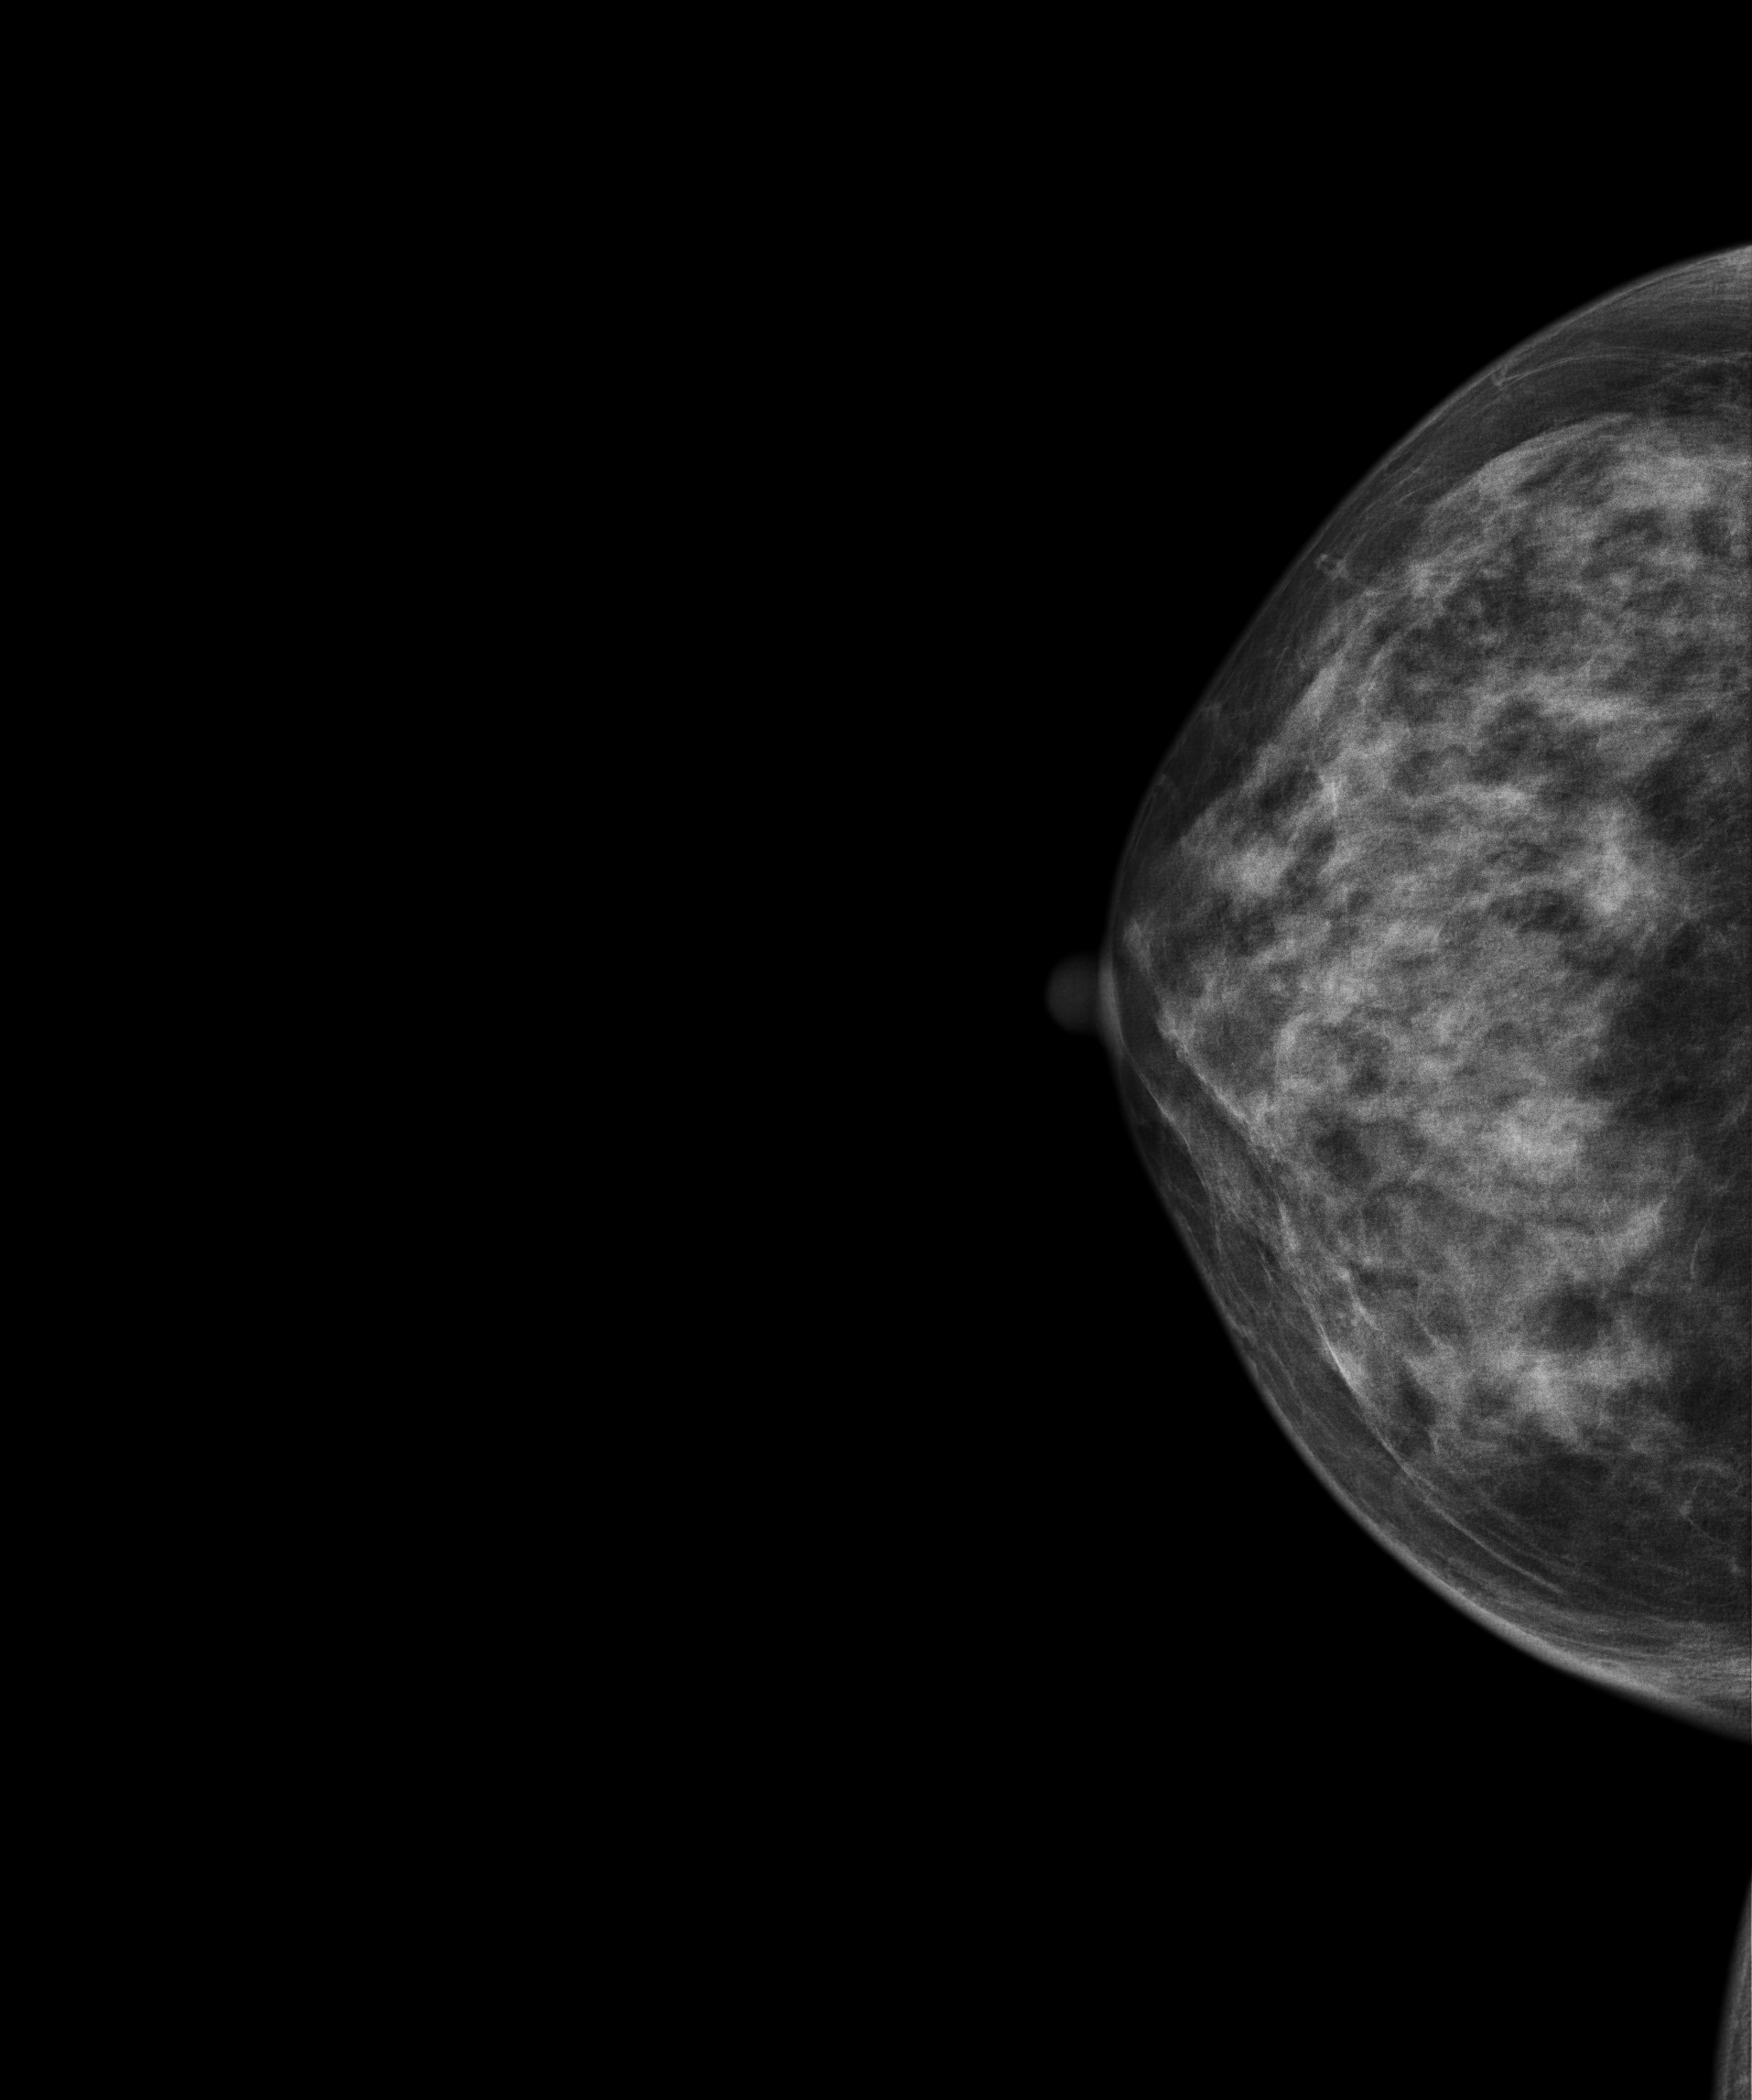
Right-breast mammogram, cranio-caudal. 50 y/o patient.
This breast has a mass, biopsy-confirmed malignant.